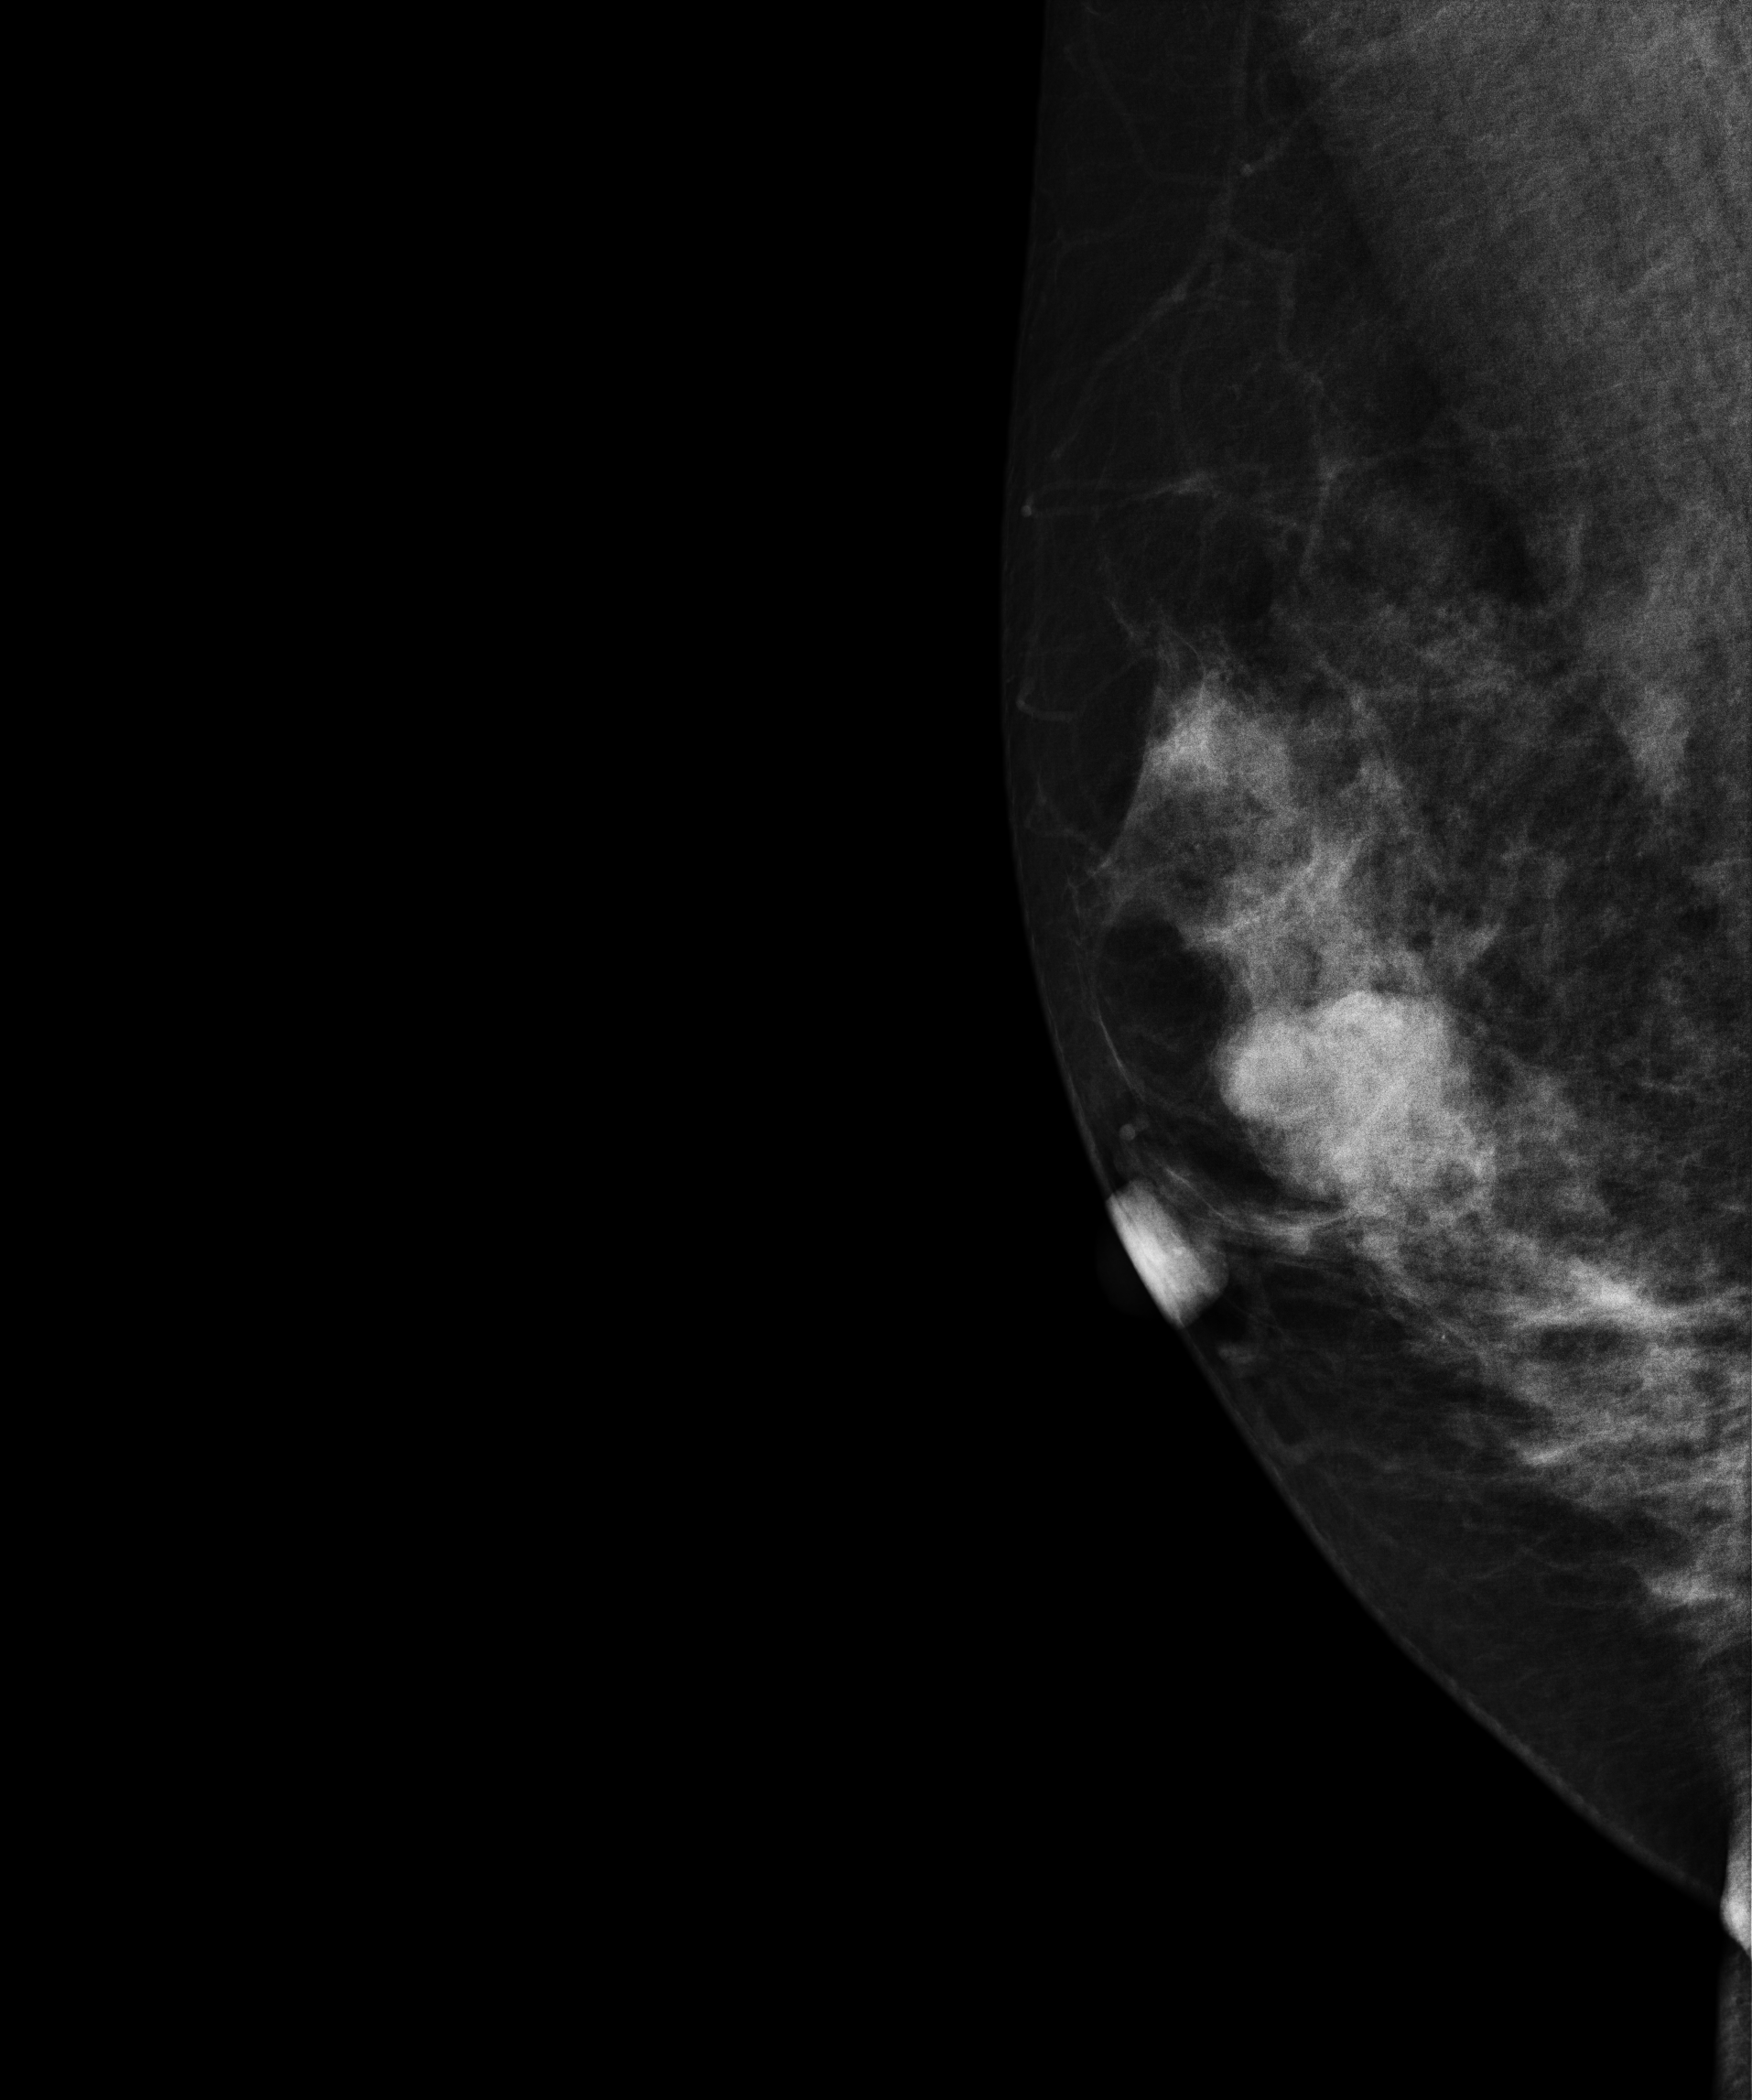
Digital mammography. Right breast, medio-lateral oblique projection. 43 y/o patient.
This breast has a mass, biopsy-confirmed benign.